Mammogram, left breast, medio-lateral oblique view. Patient age 44.
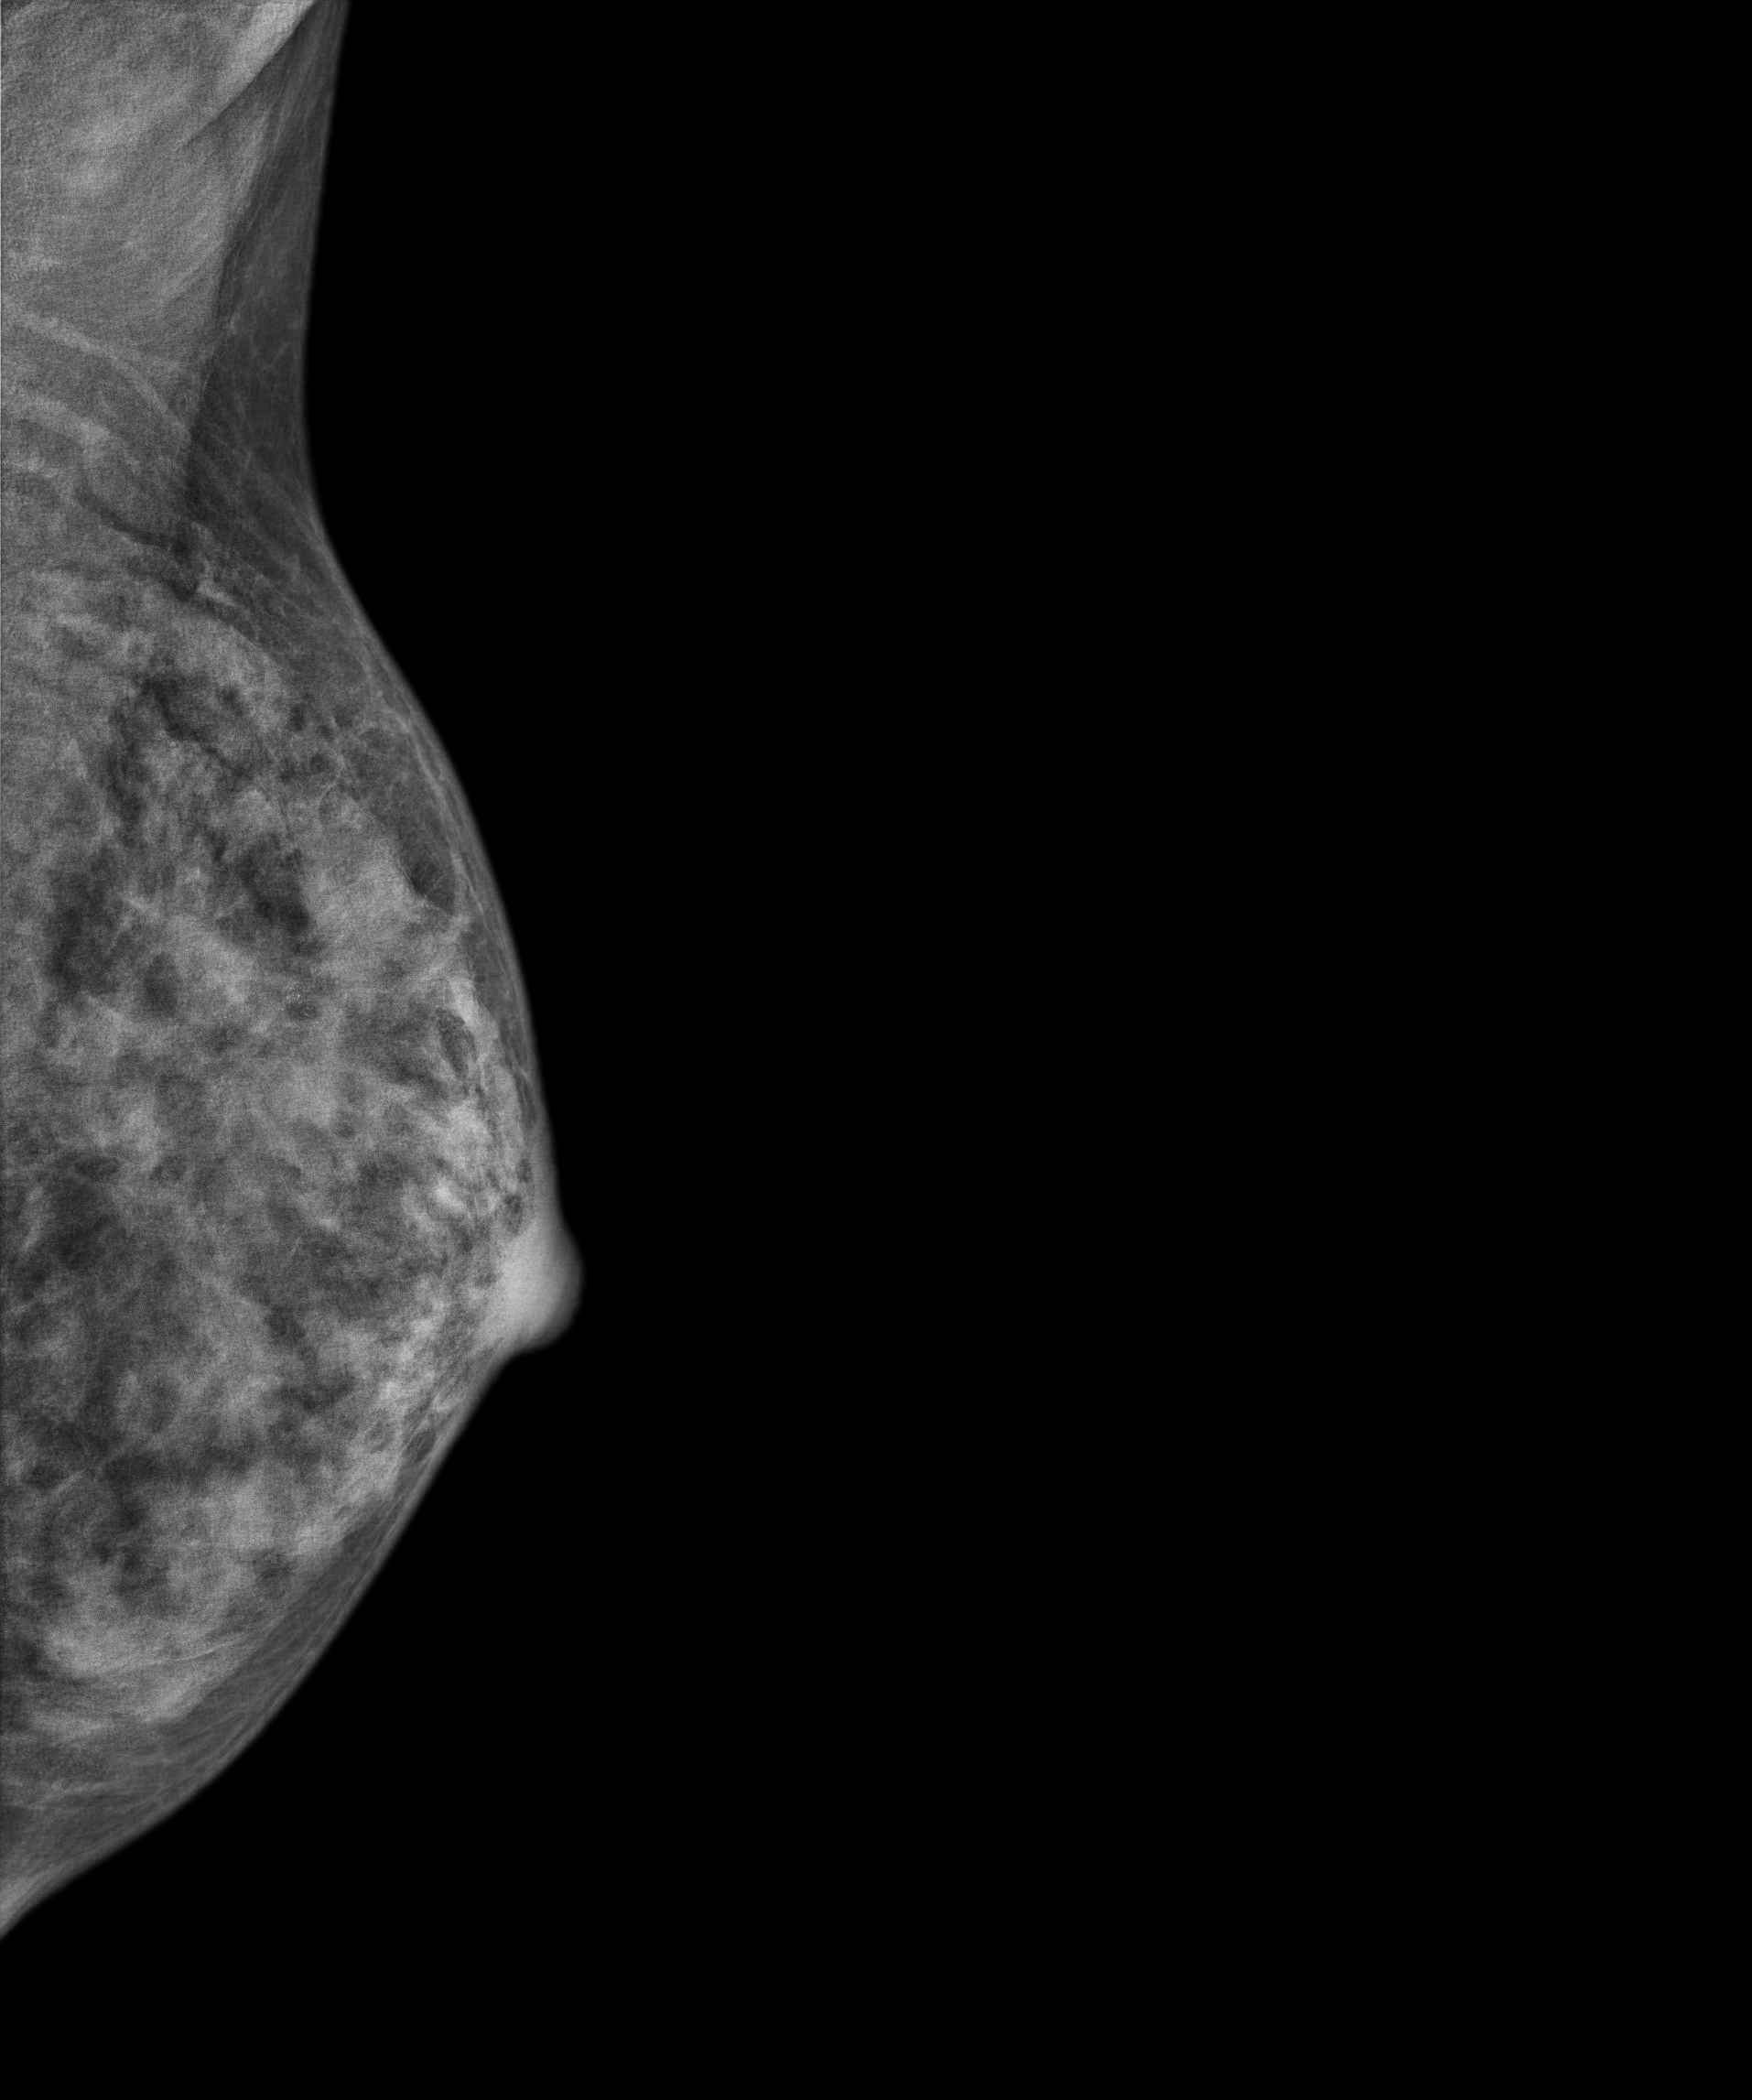
This breast has a mass and calcifications, histologically confirmed malignant. Molecular subtype: luminal A.